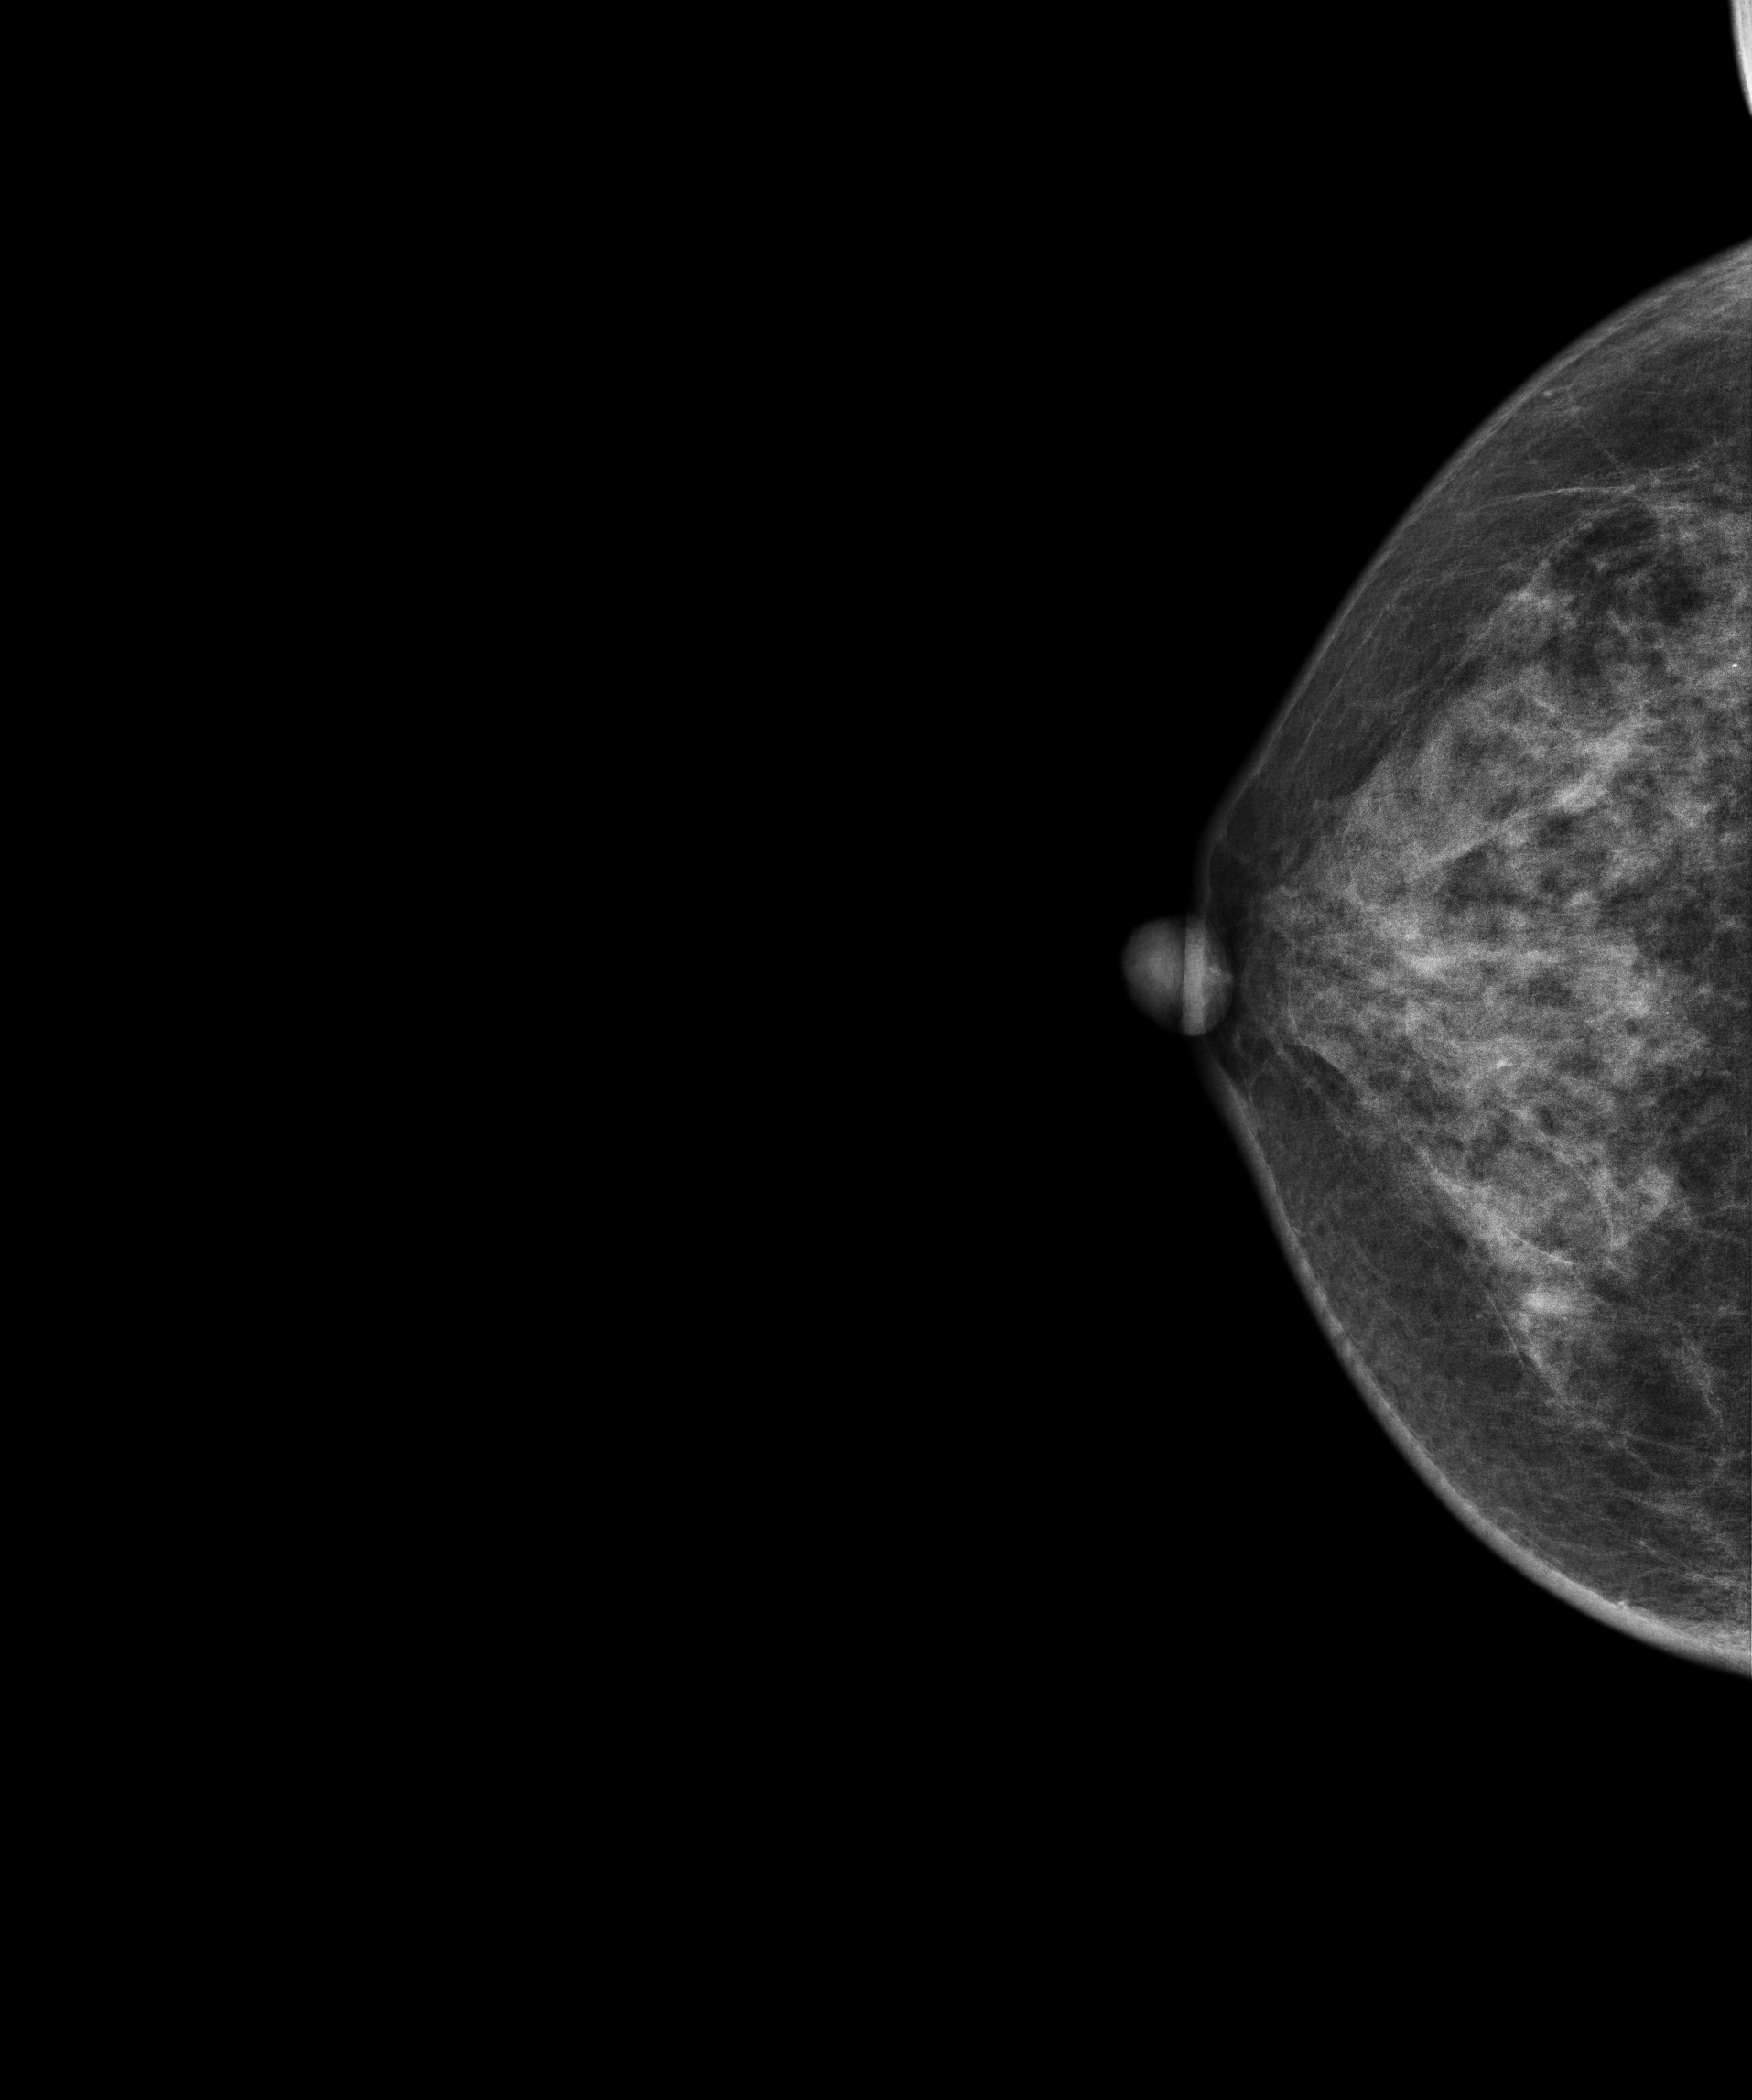
Cranio-caudal mammogram of the right breast. 53-year-old patient.
Contralateral breast — no documented abnormality on this side.